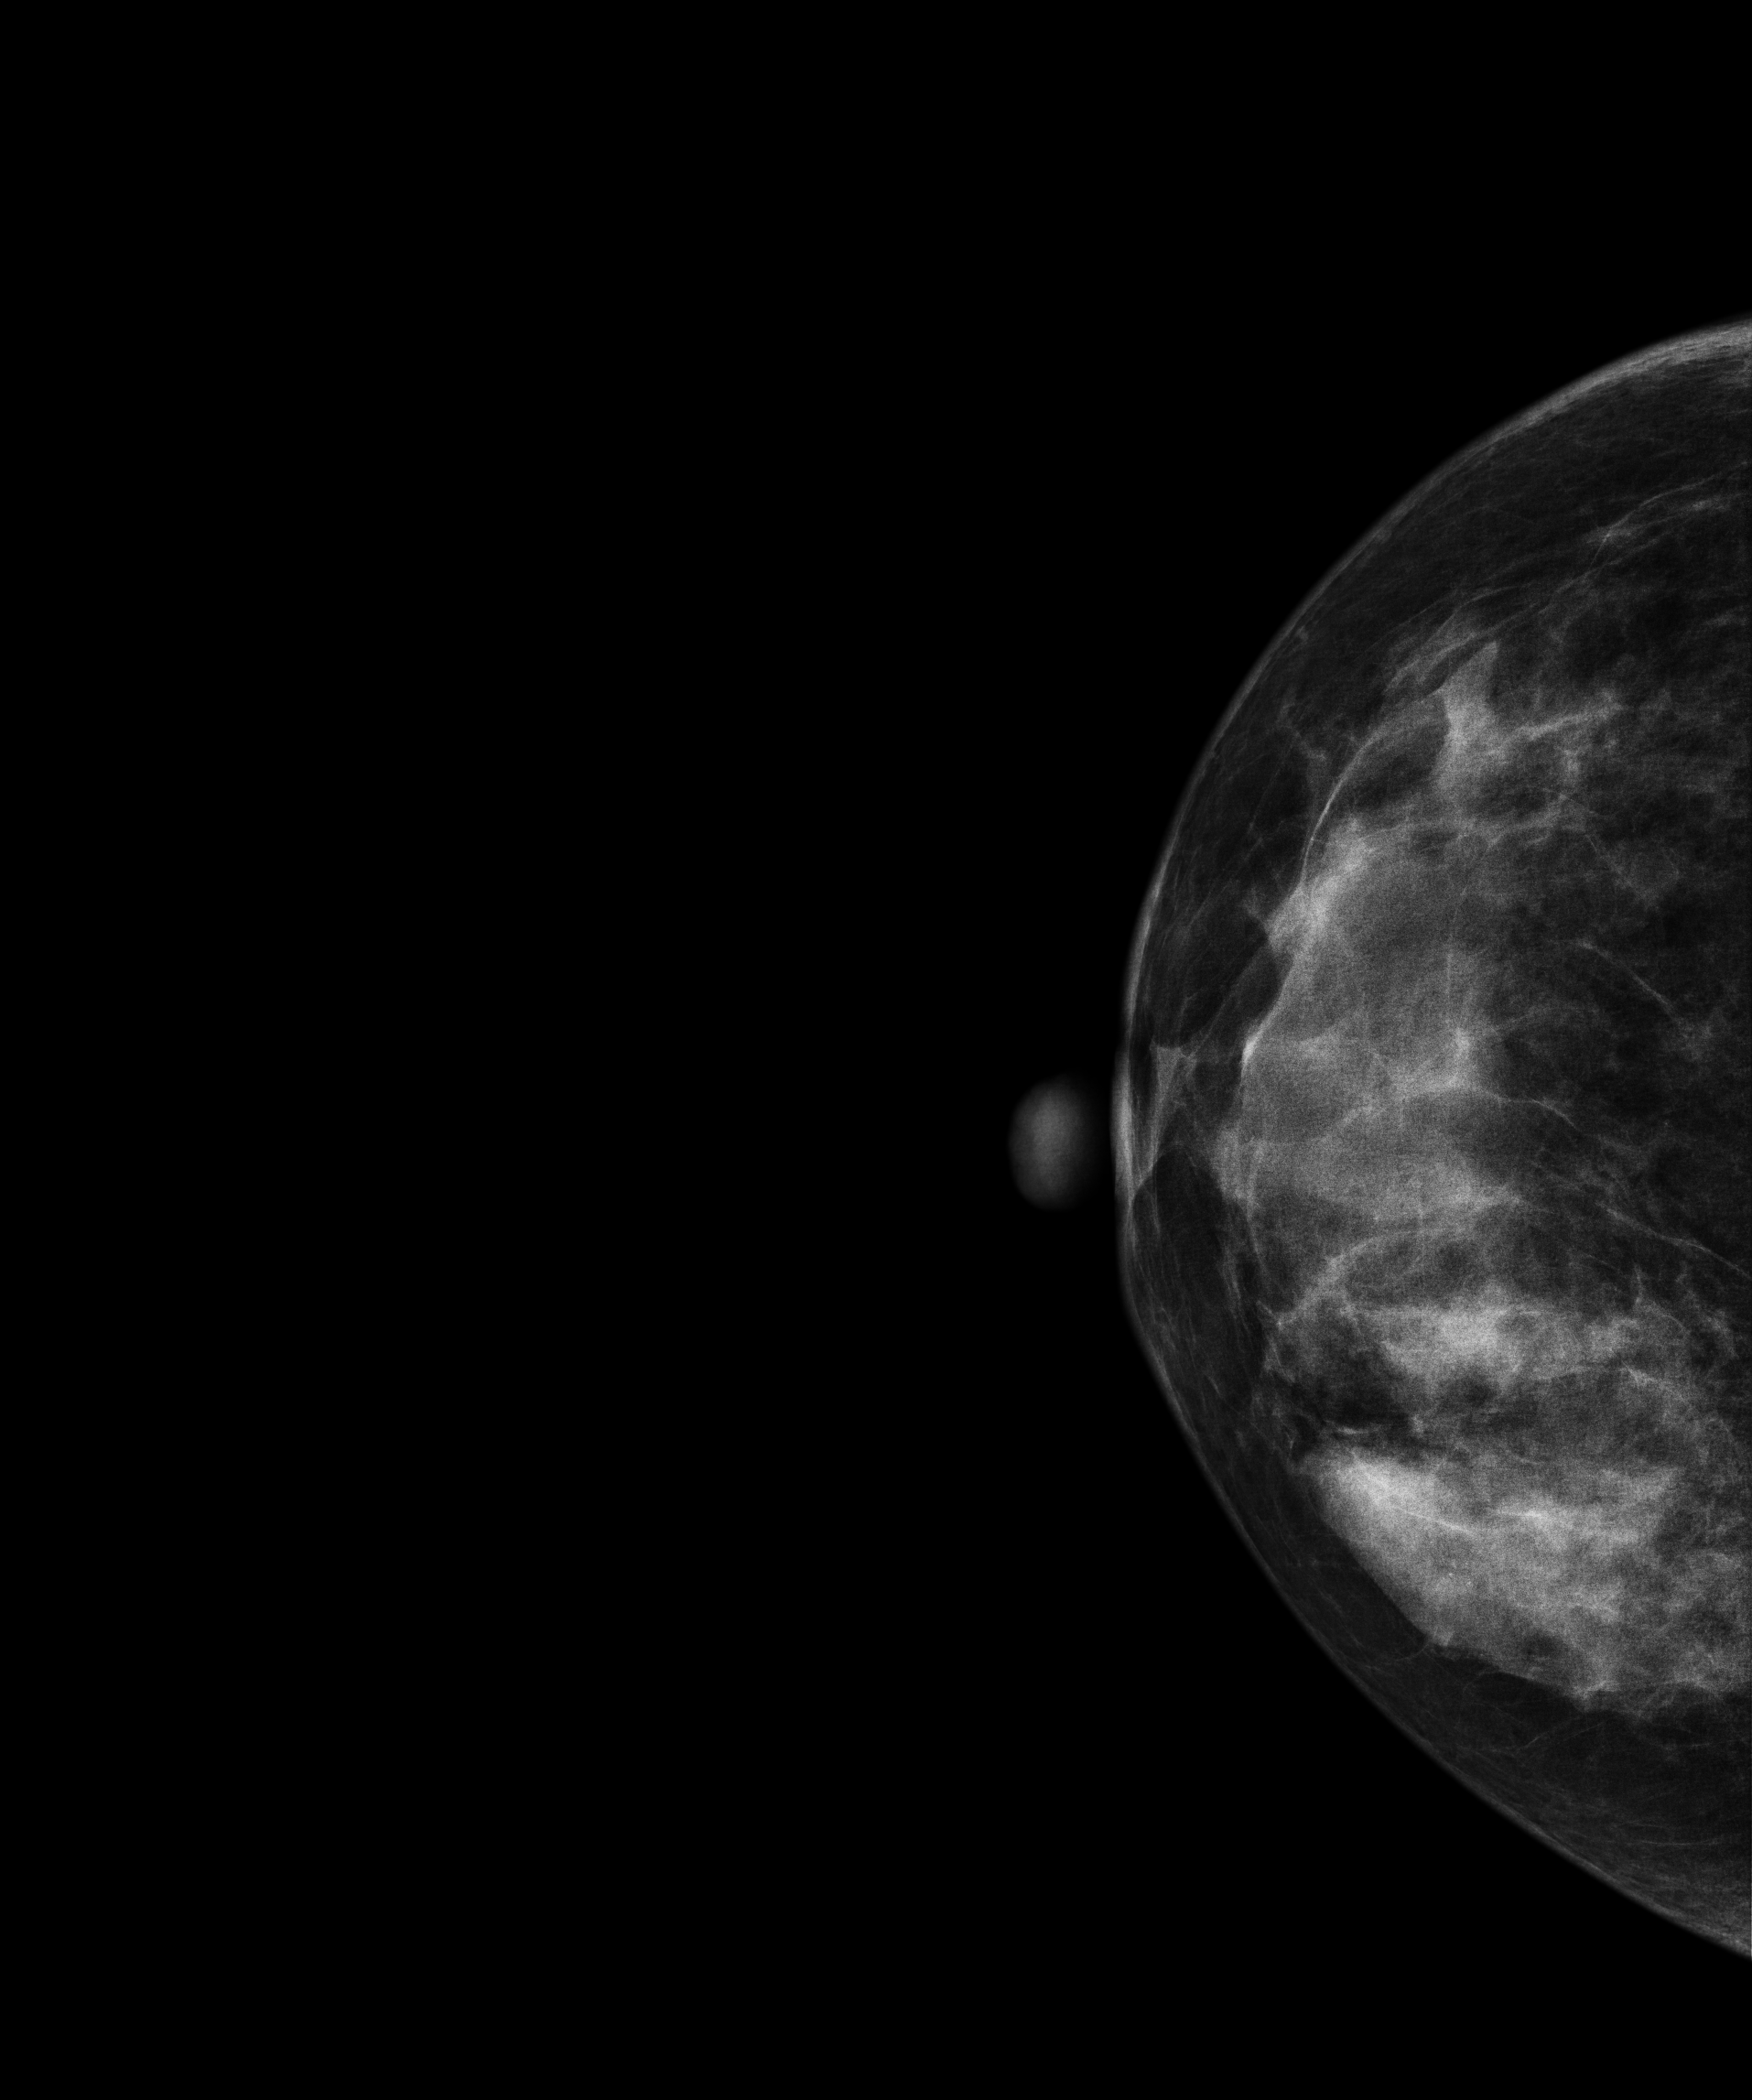
Mammogram, right breast, cranio-caudal view. 49-year-old patient.
This breast has a mass, histologically confirmed malignant. Molecular subtype: luminal B.